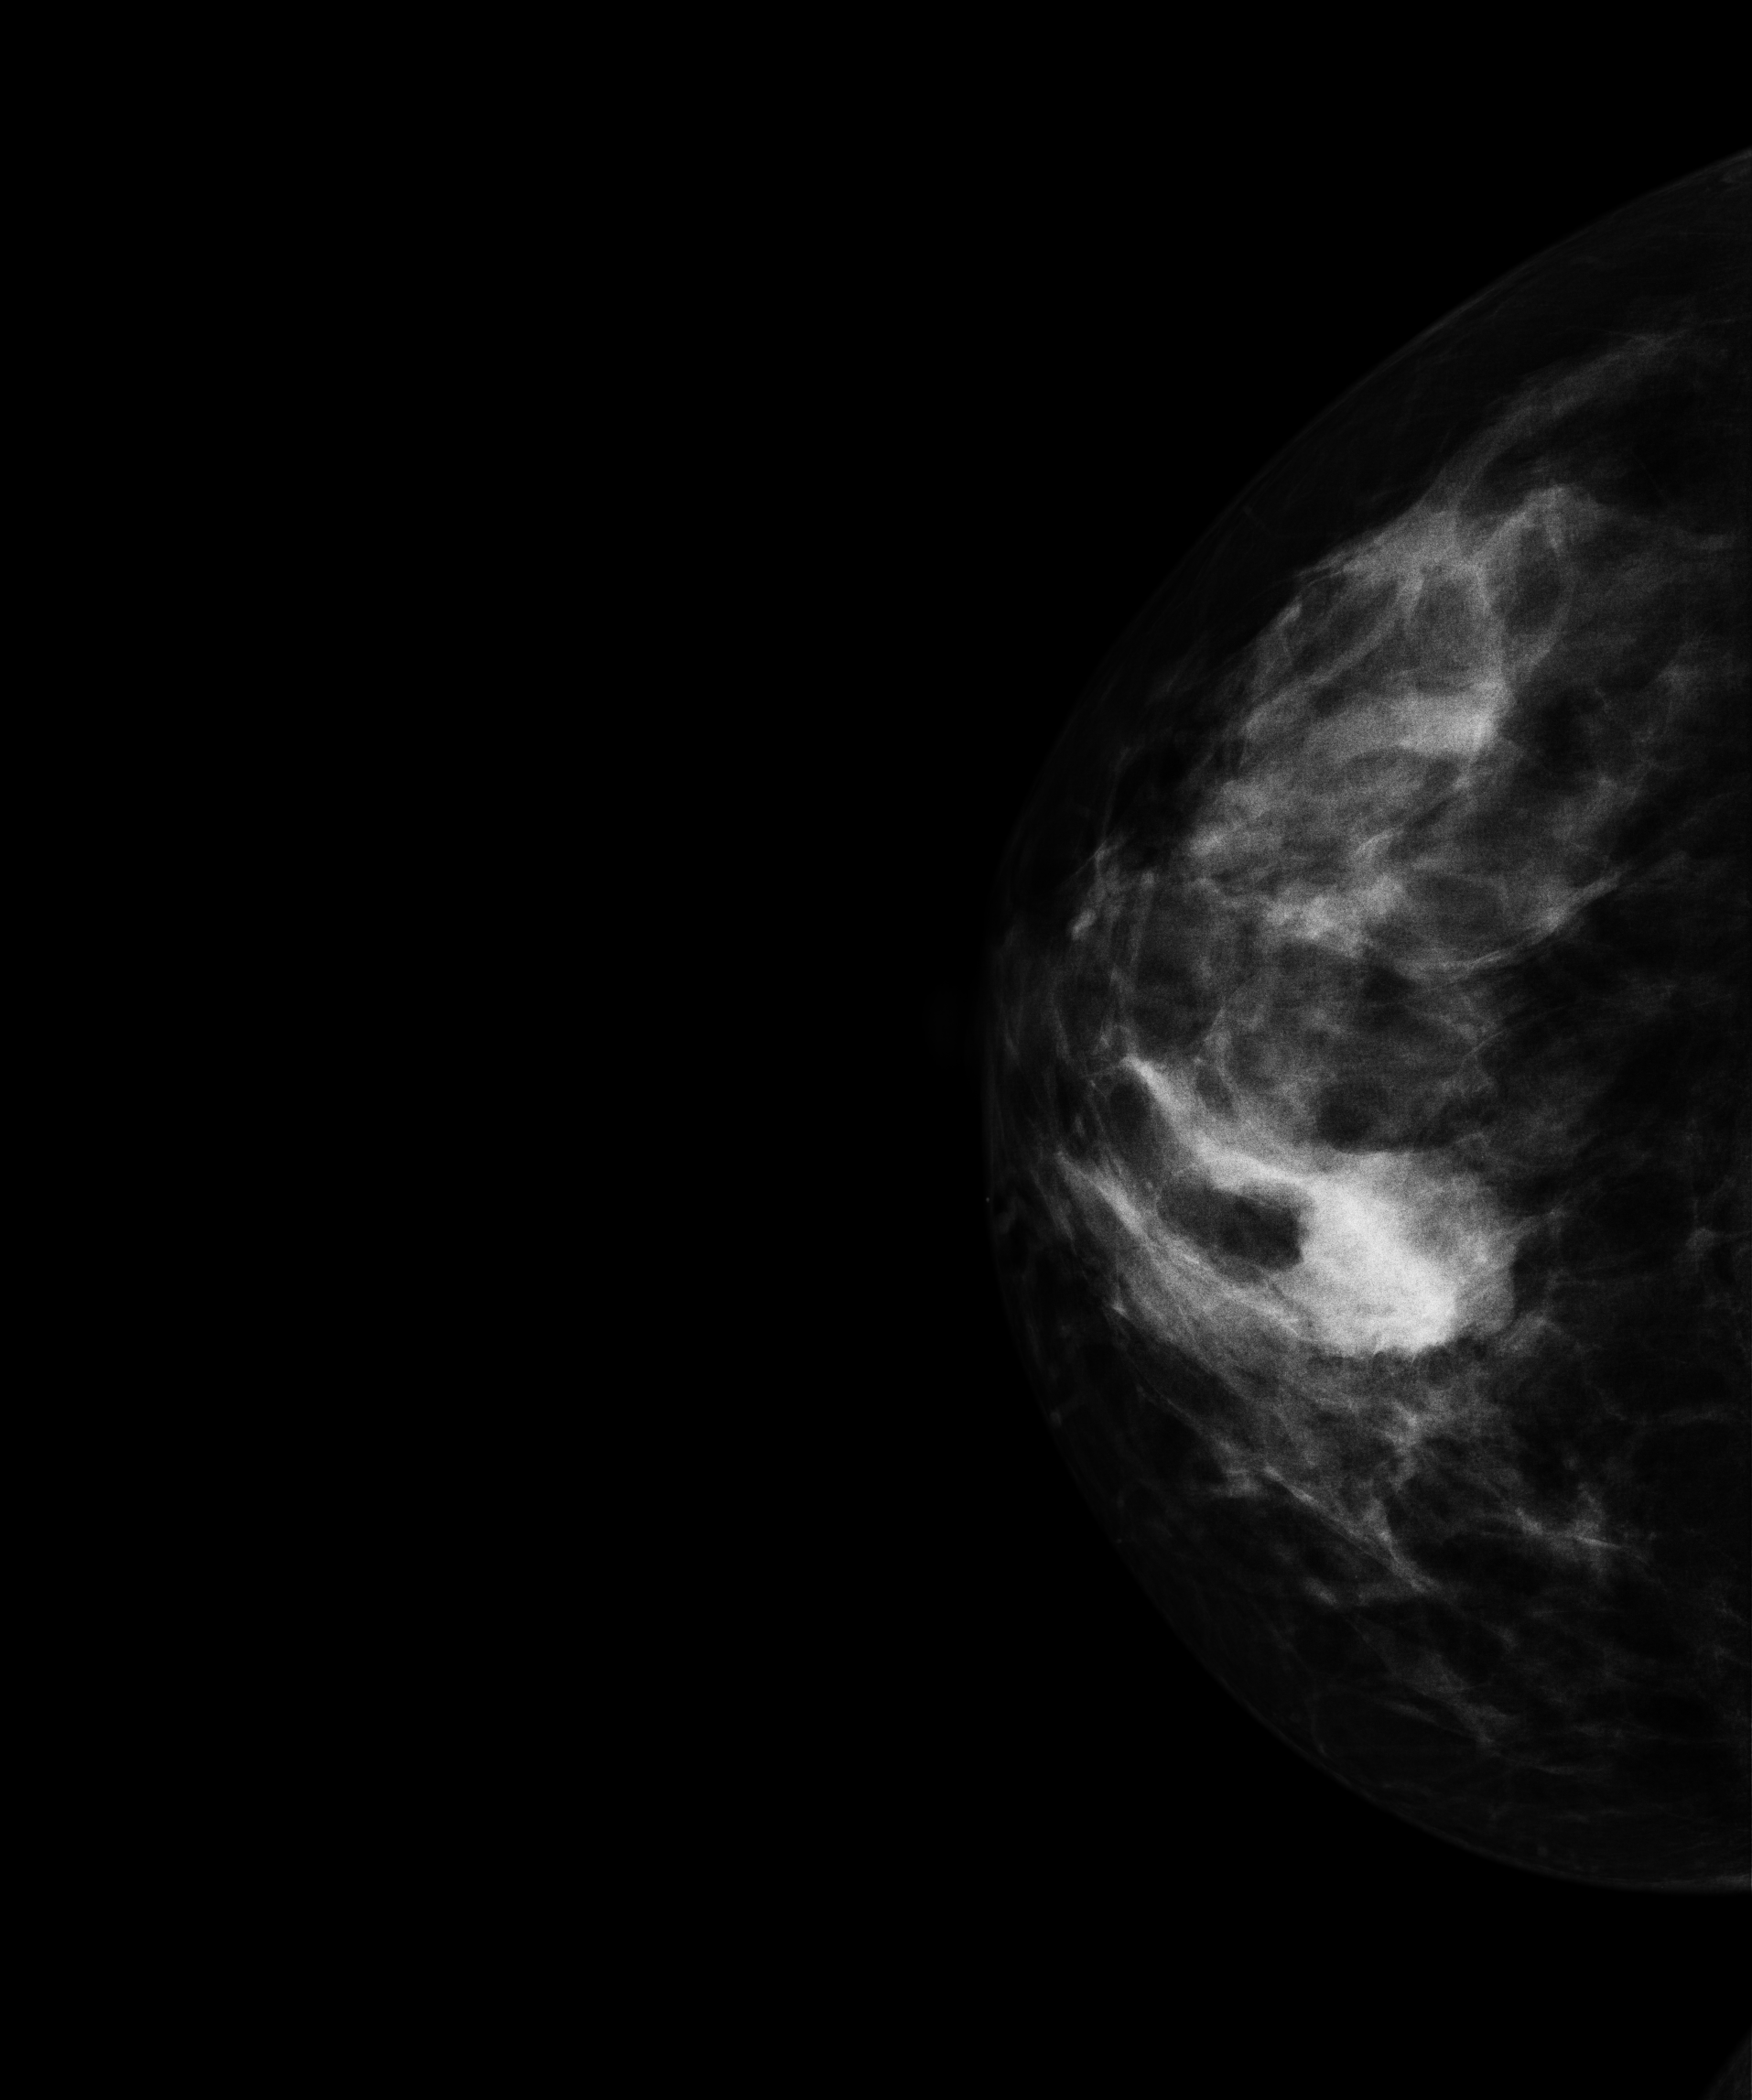
CC mammogram of the right breast. 49-year-old patient.
This breast has a mass, biopsy-confirmed malignant. Molecular subtype: luminal A.